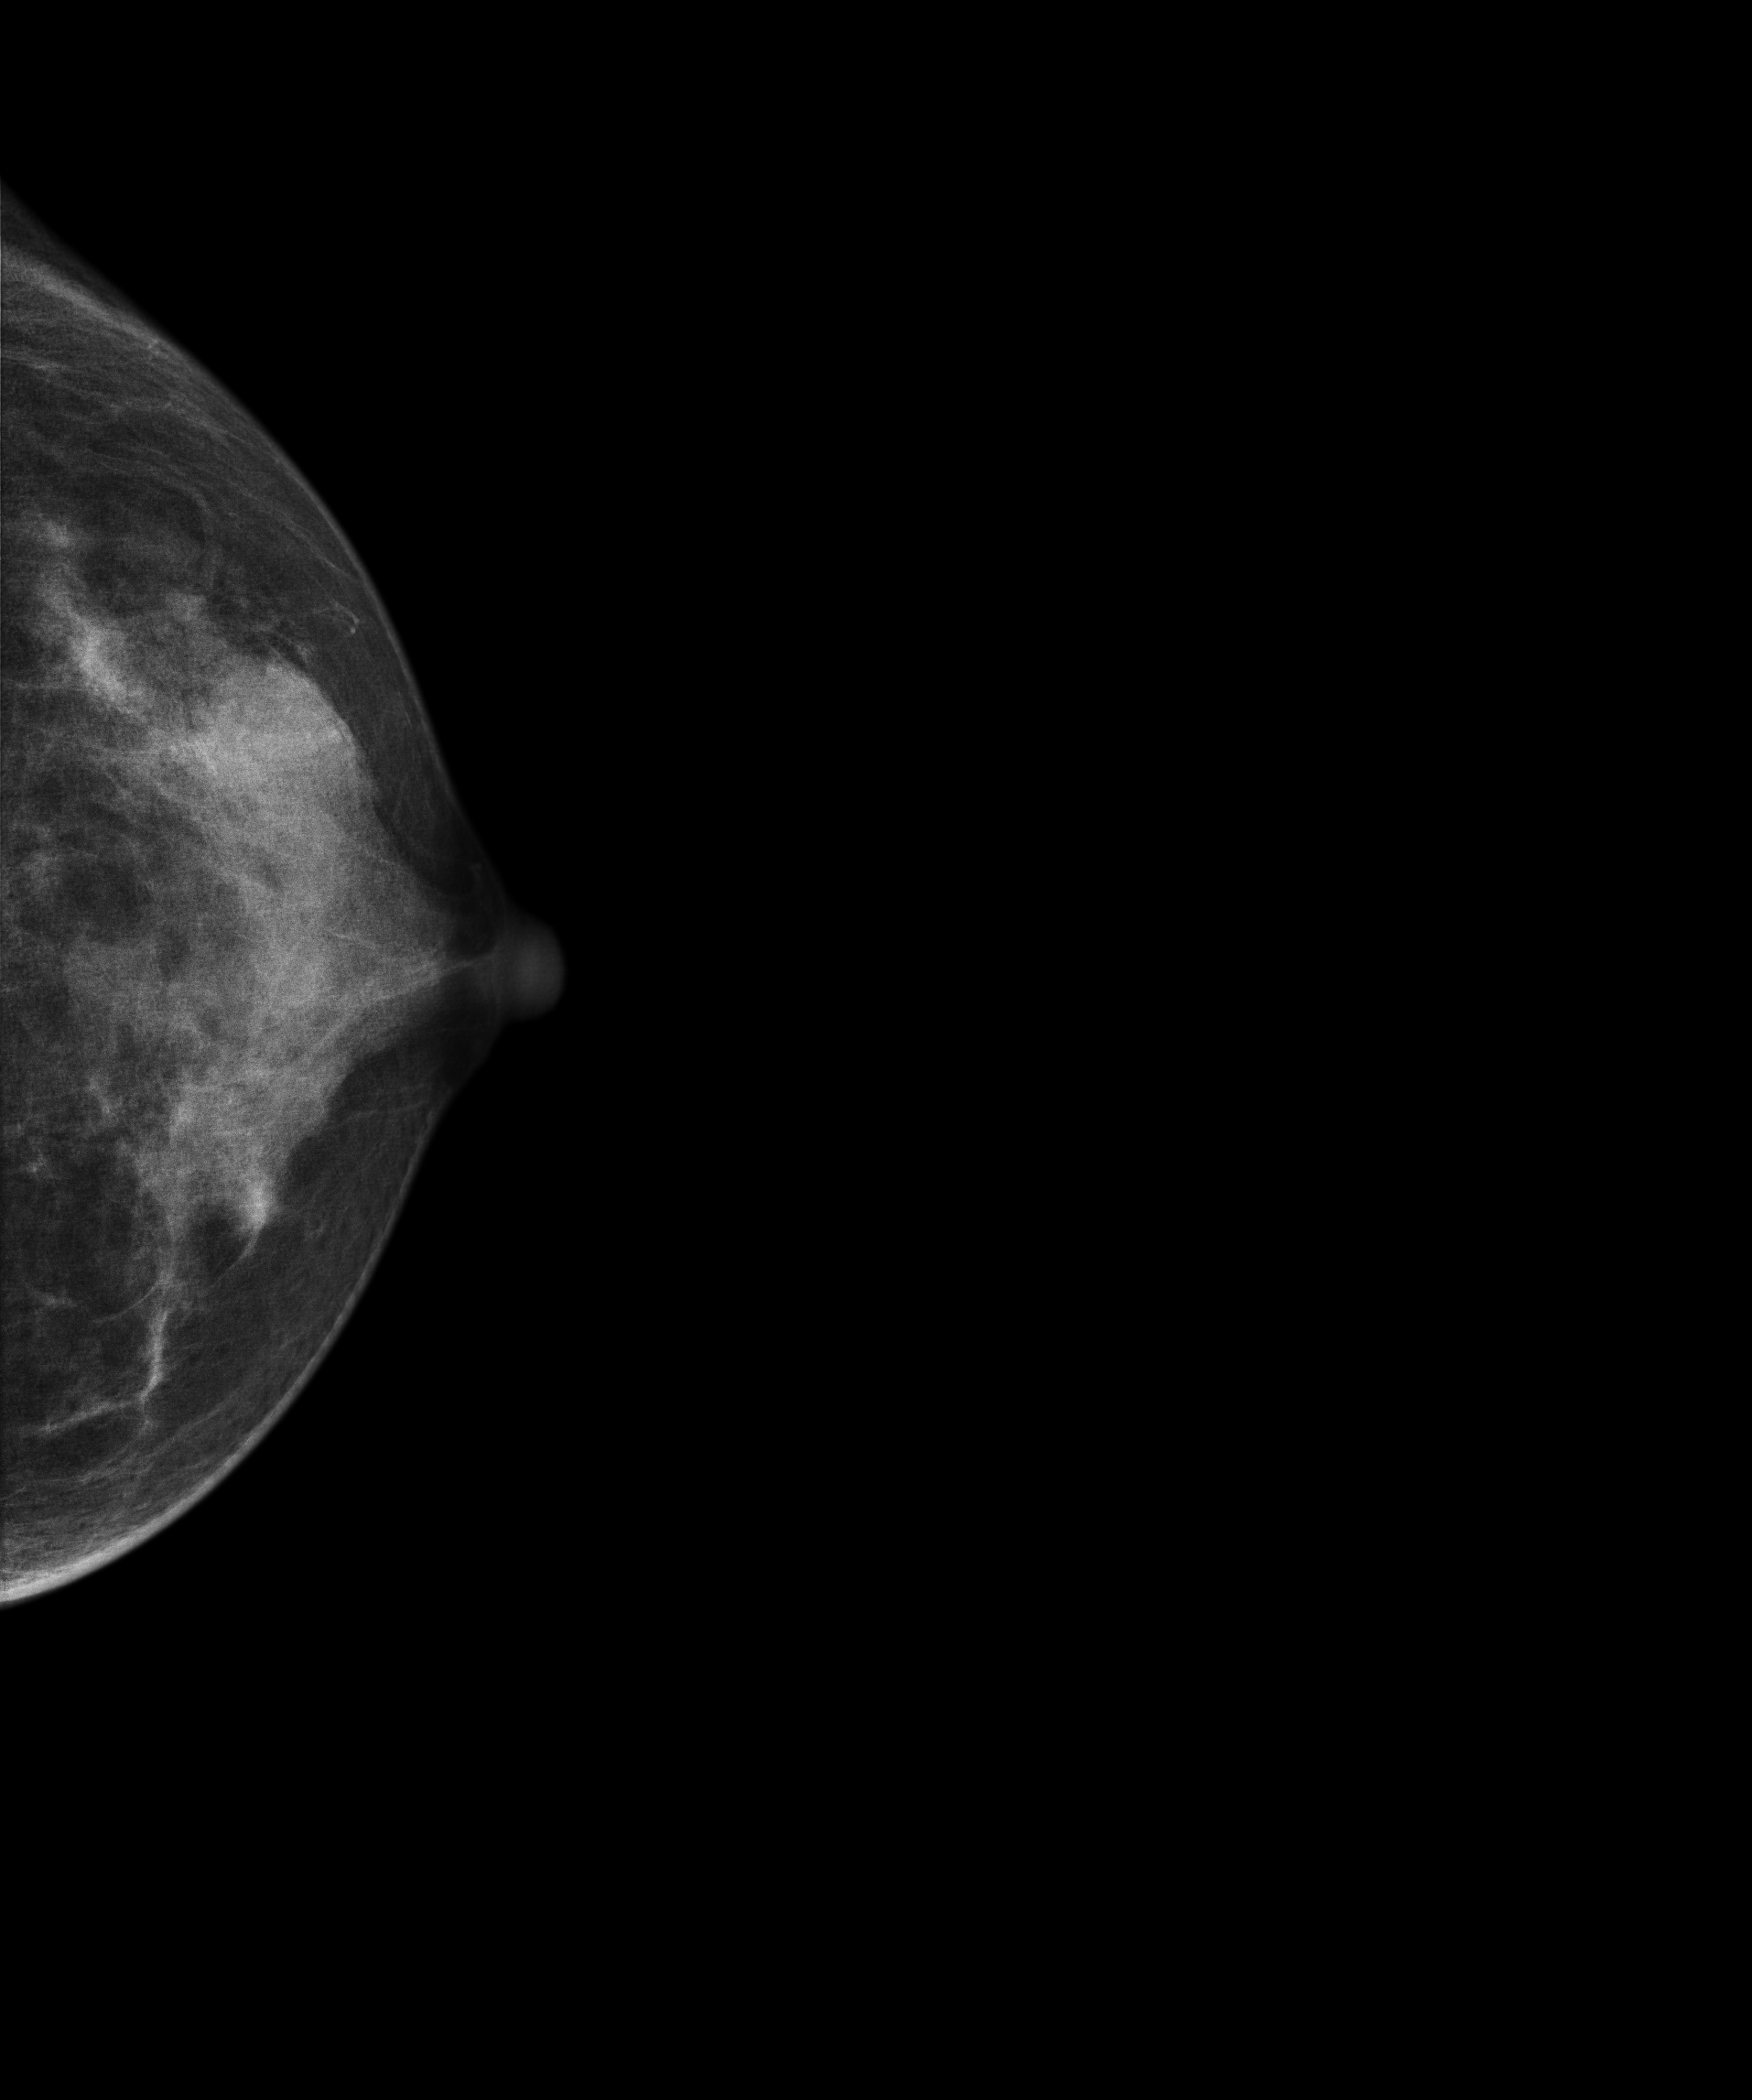
Left-breast mammogram, CC. 36-year-old patient.
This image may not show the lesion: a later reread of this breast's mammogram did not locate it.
This breast has a mass and calcifications, pathology-confirmed benign.